Right-breast mammogram, medio-lateral oblique. Patient age 60.
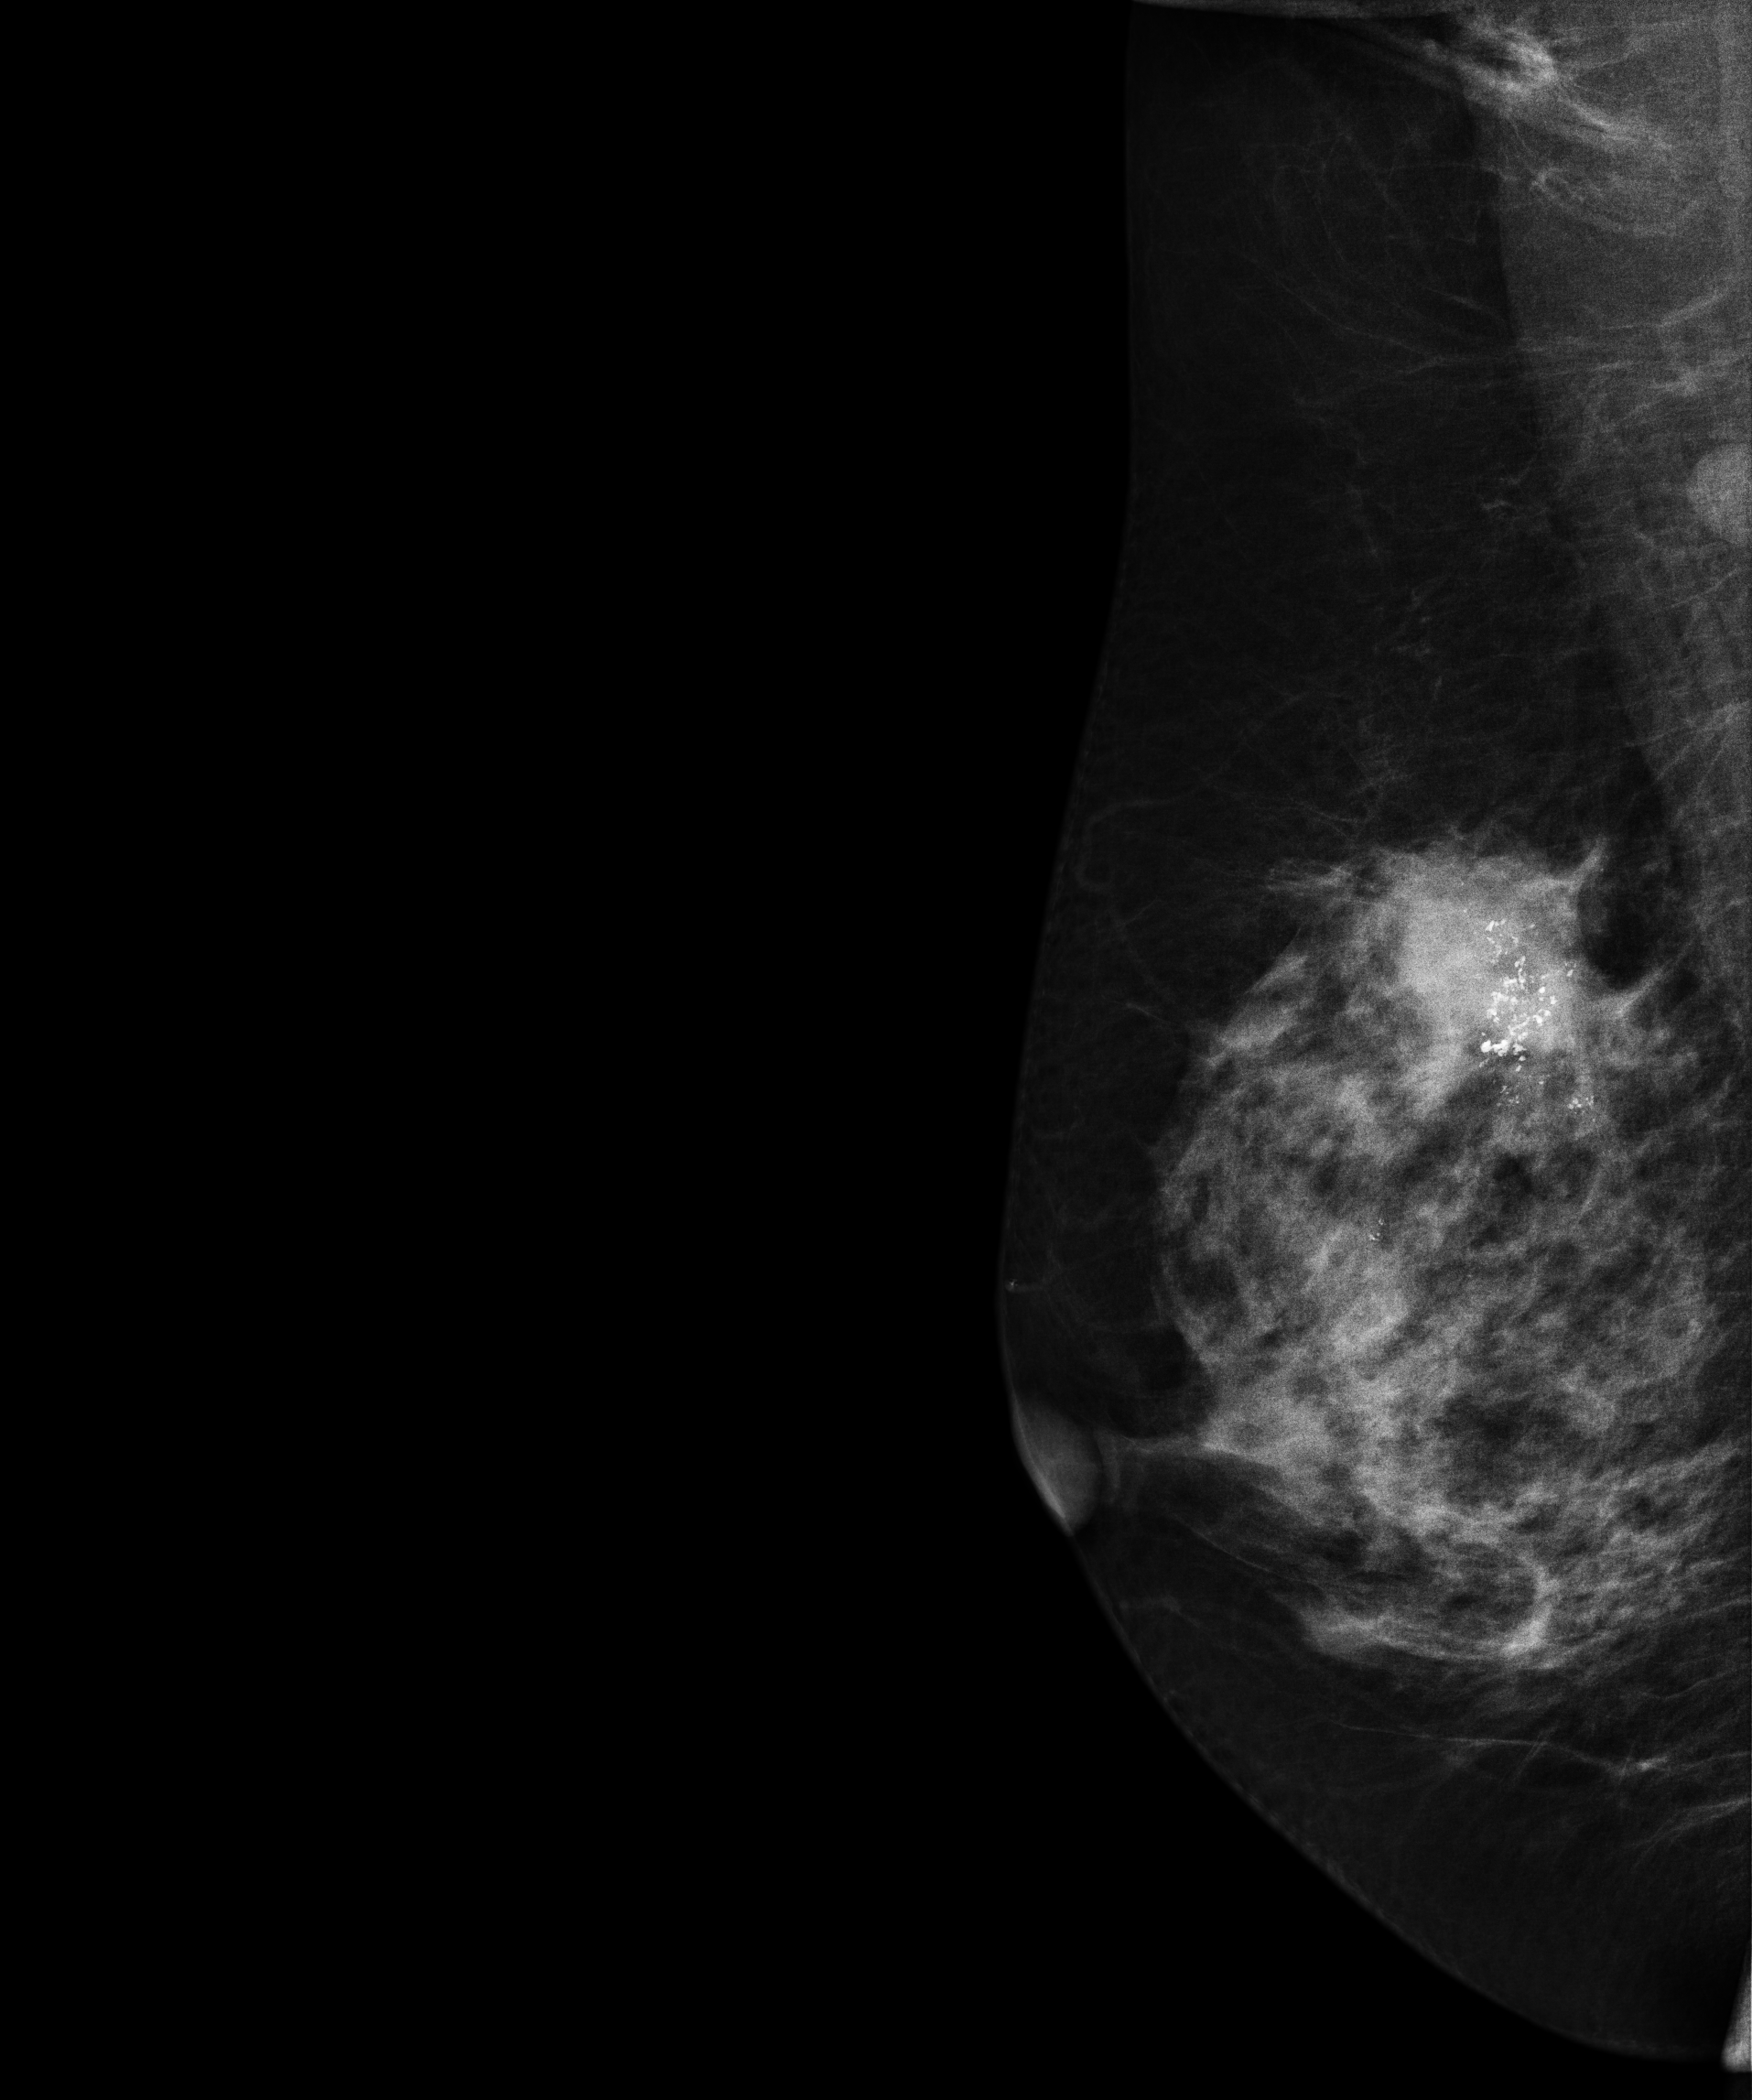
This breast has a mass and calcifications, histologically confirmed malignant. Molecular subtype: luminal B.